Mammogram — left medio-lateral oblique. 38-year-old patient.
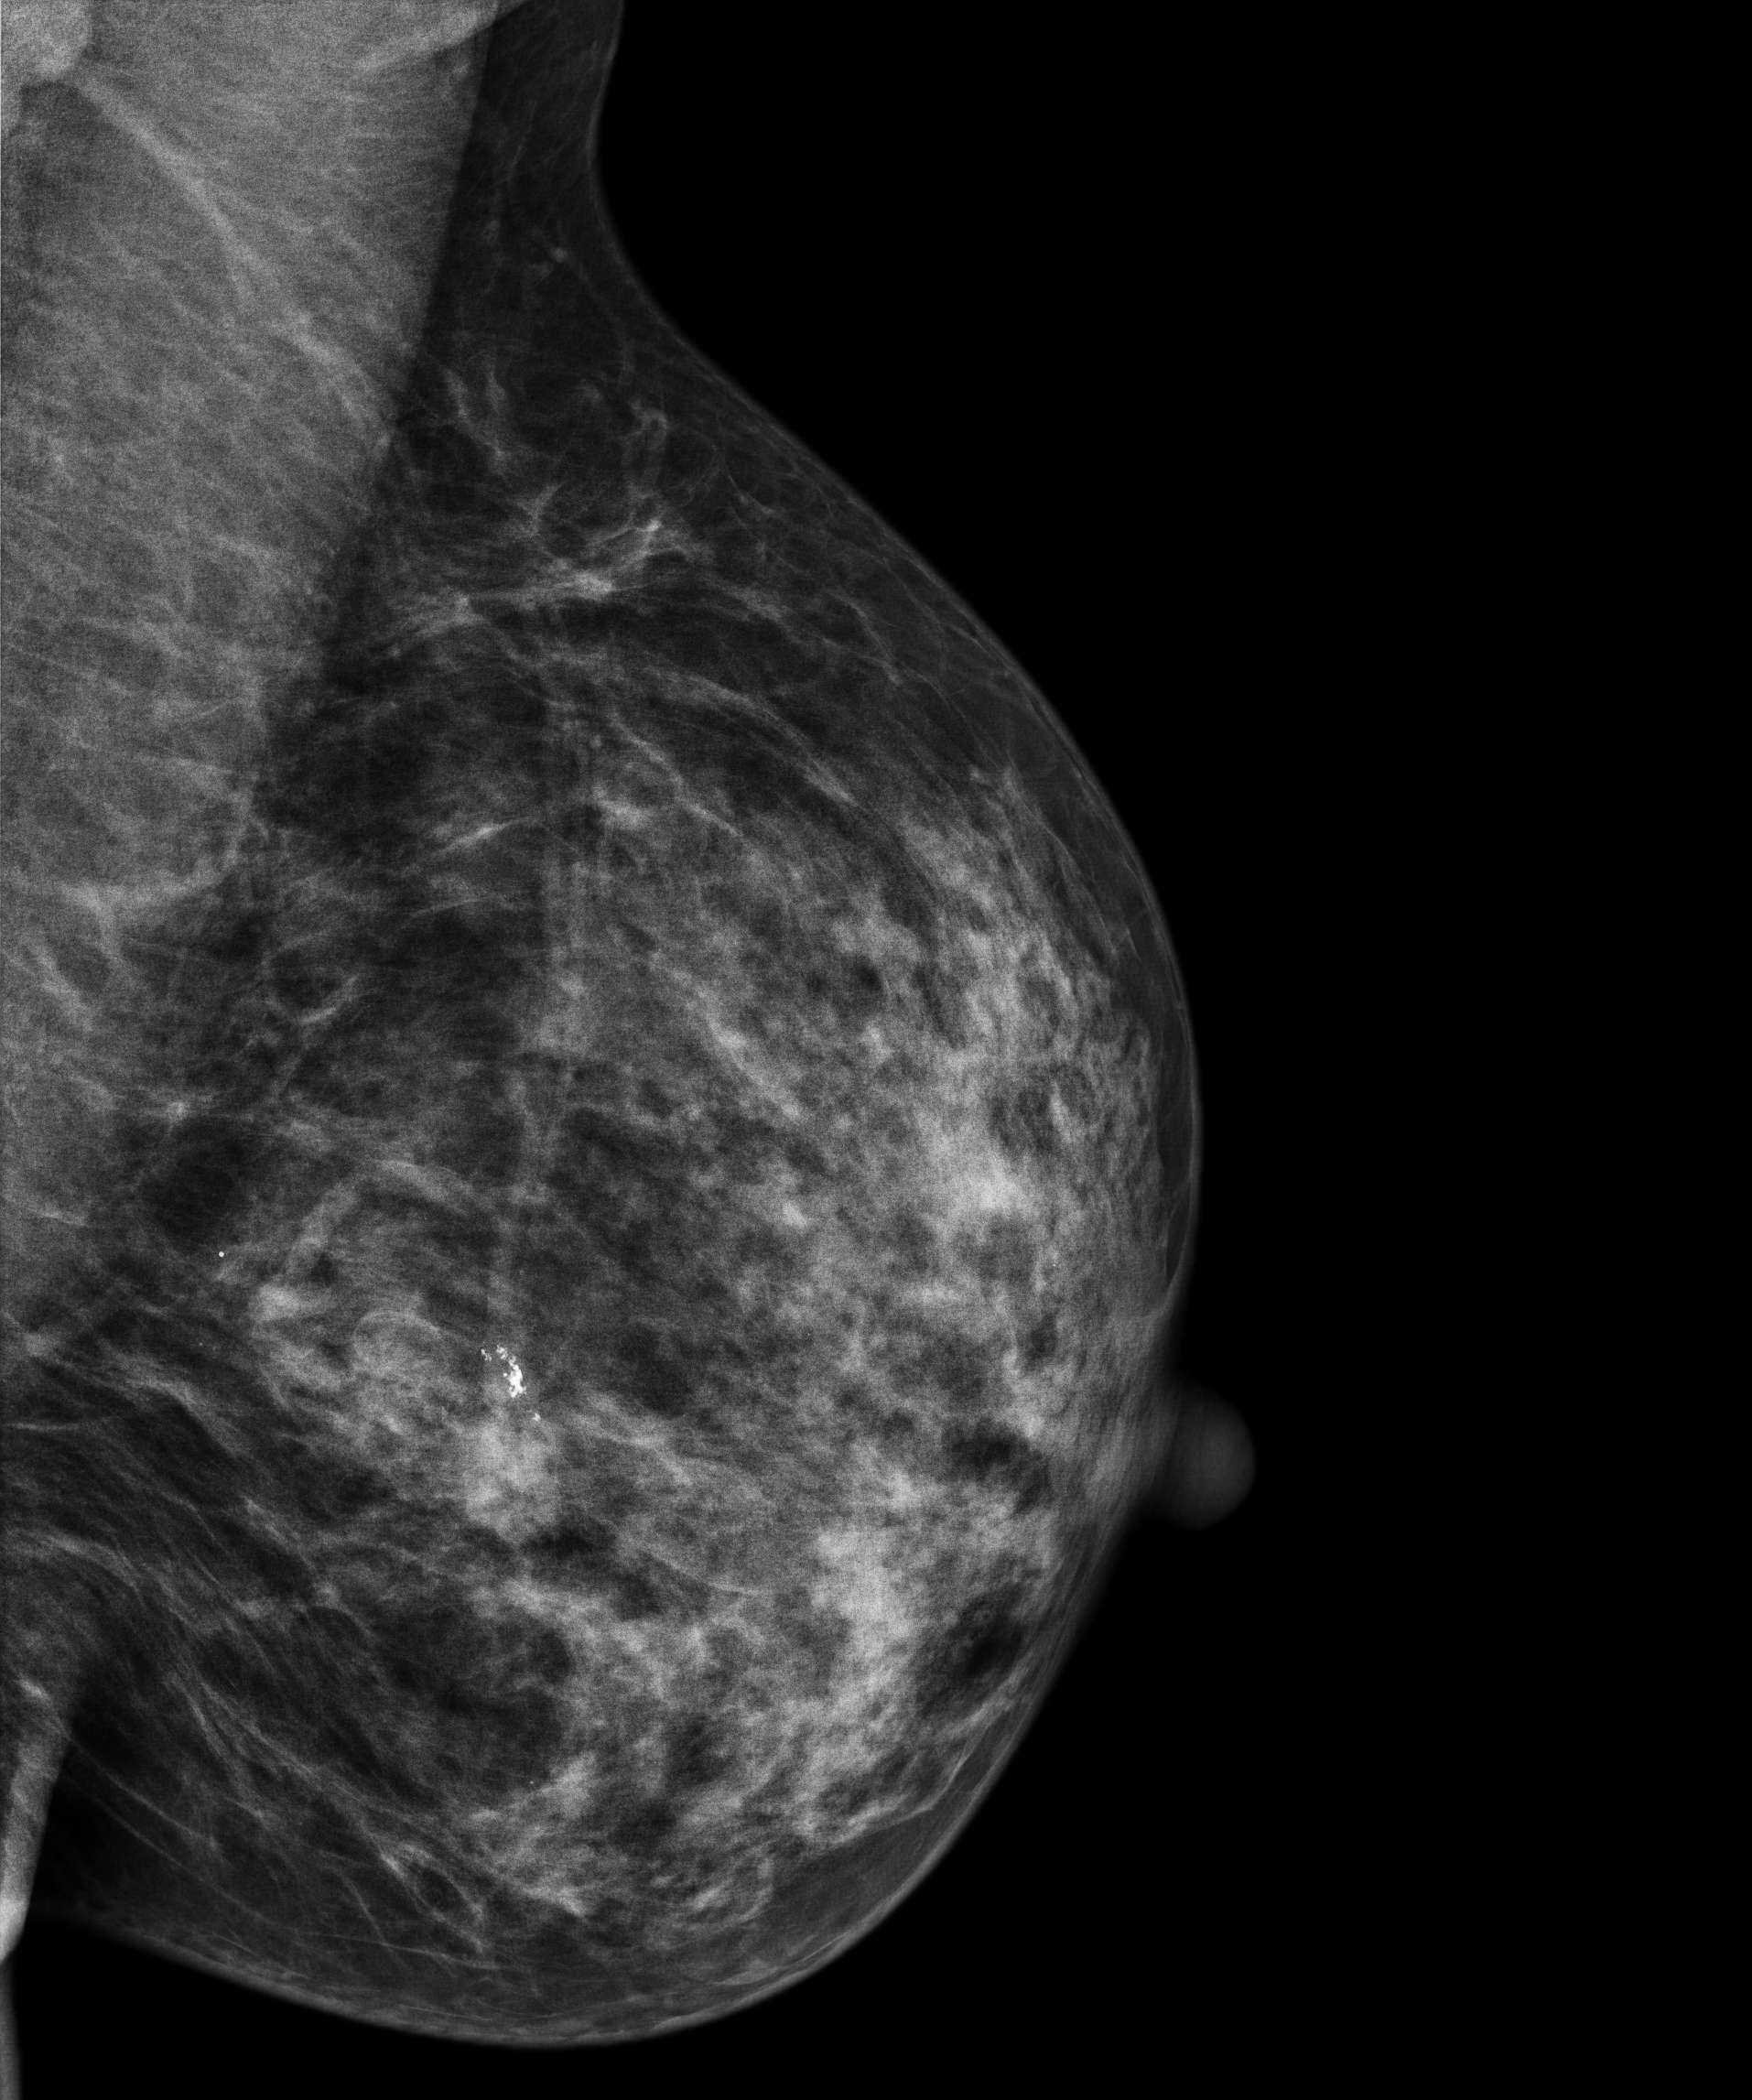
This breast has calcifications, pathology-confirmed benign.